Mammogram — right MLO. Patient age 81.
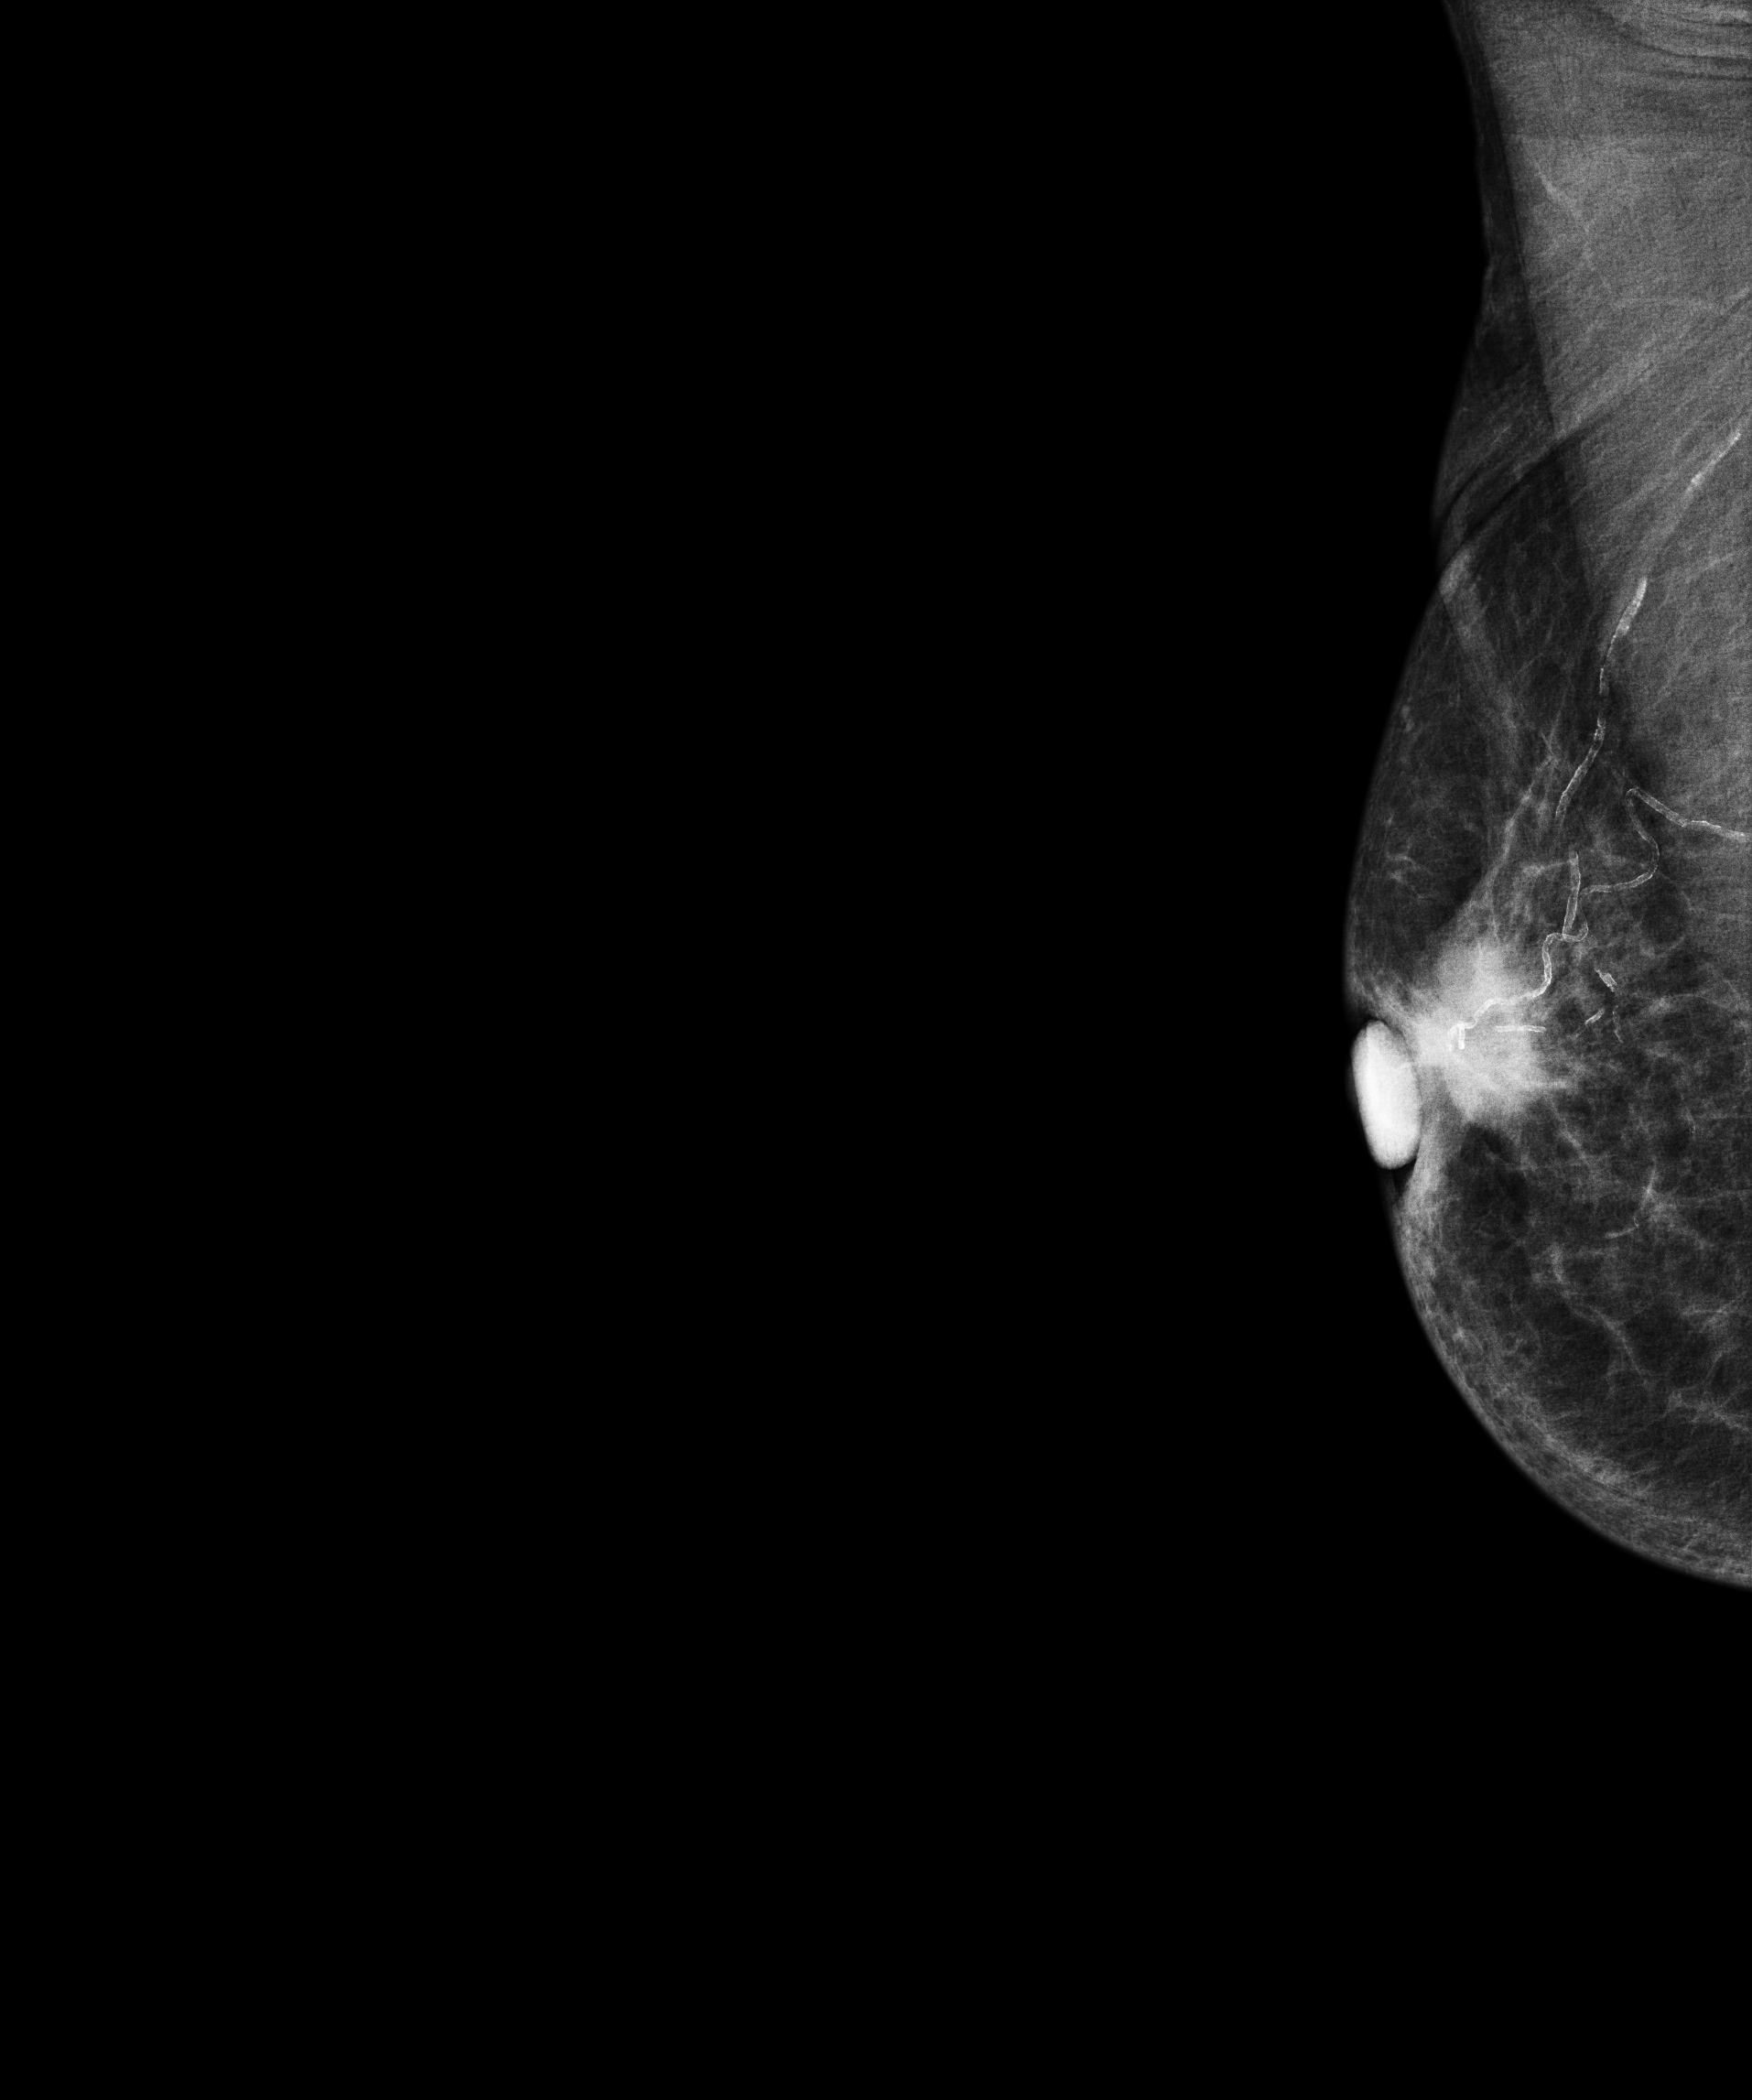
This breast has a mass, biopsy-proven malignant. Molecular subtype: luminal A.